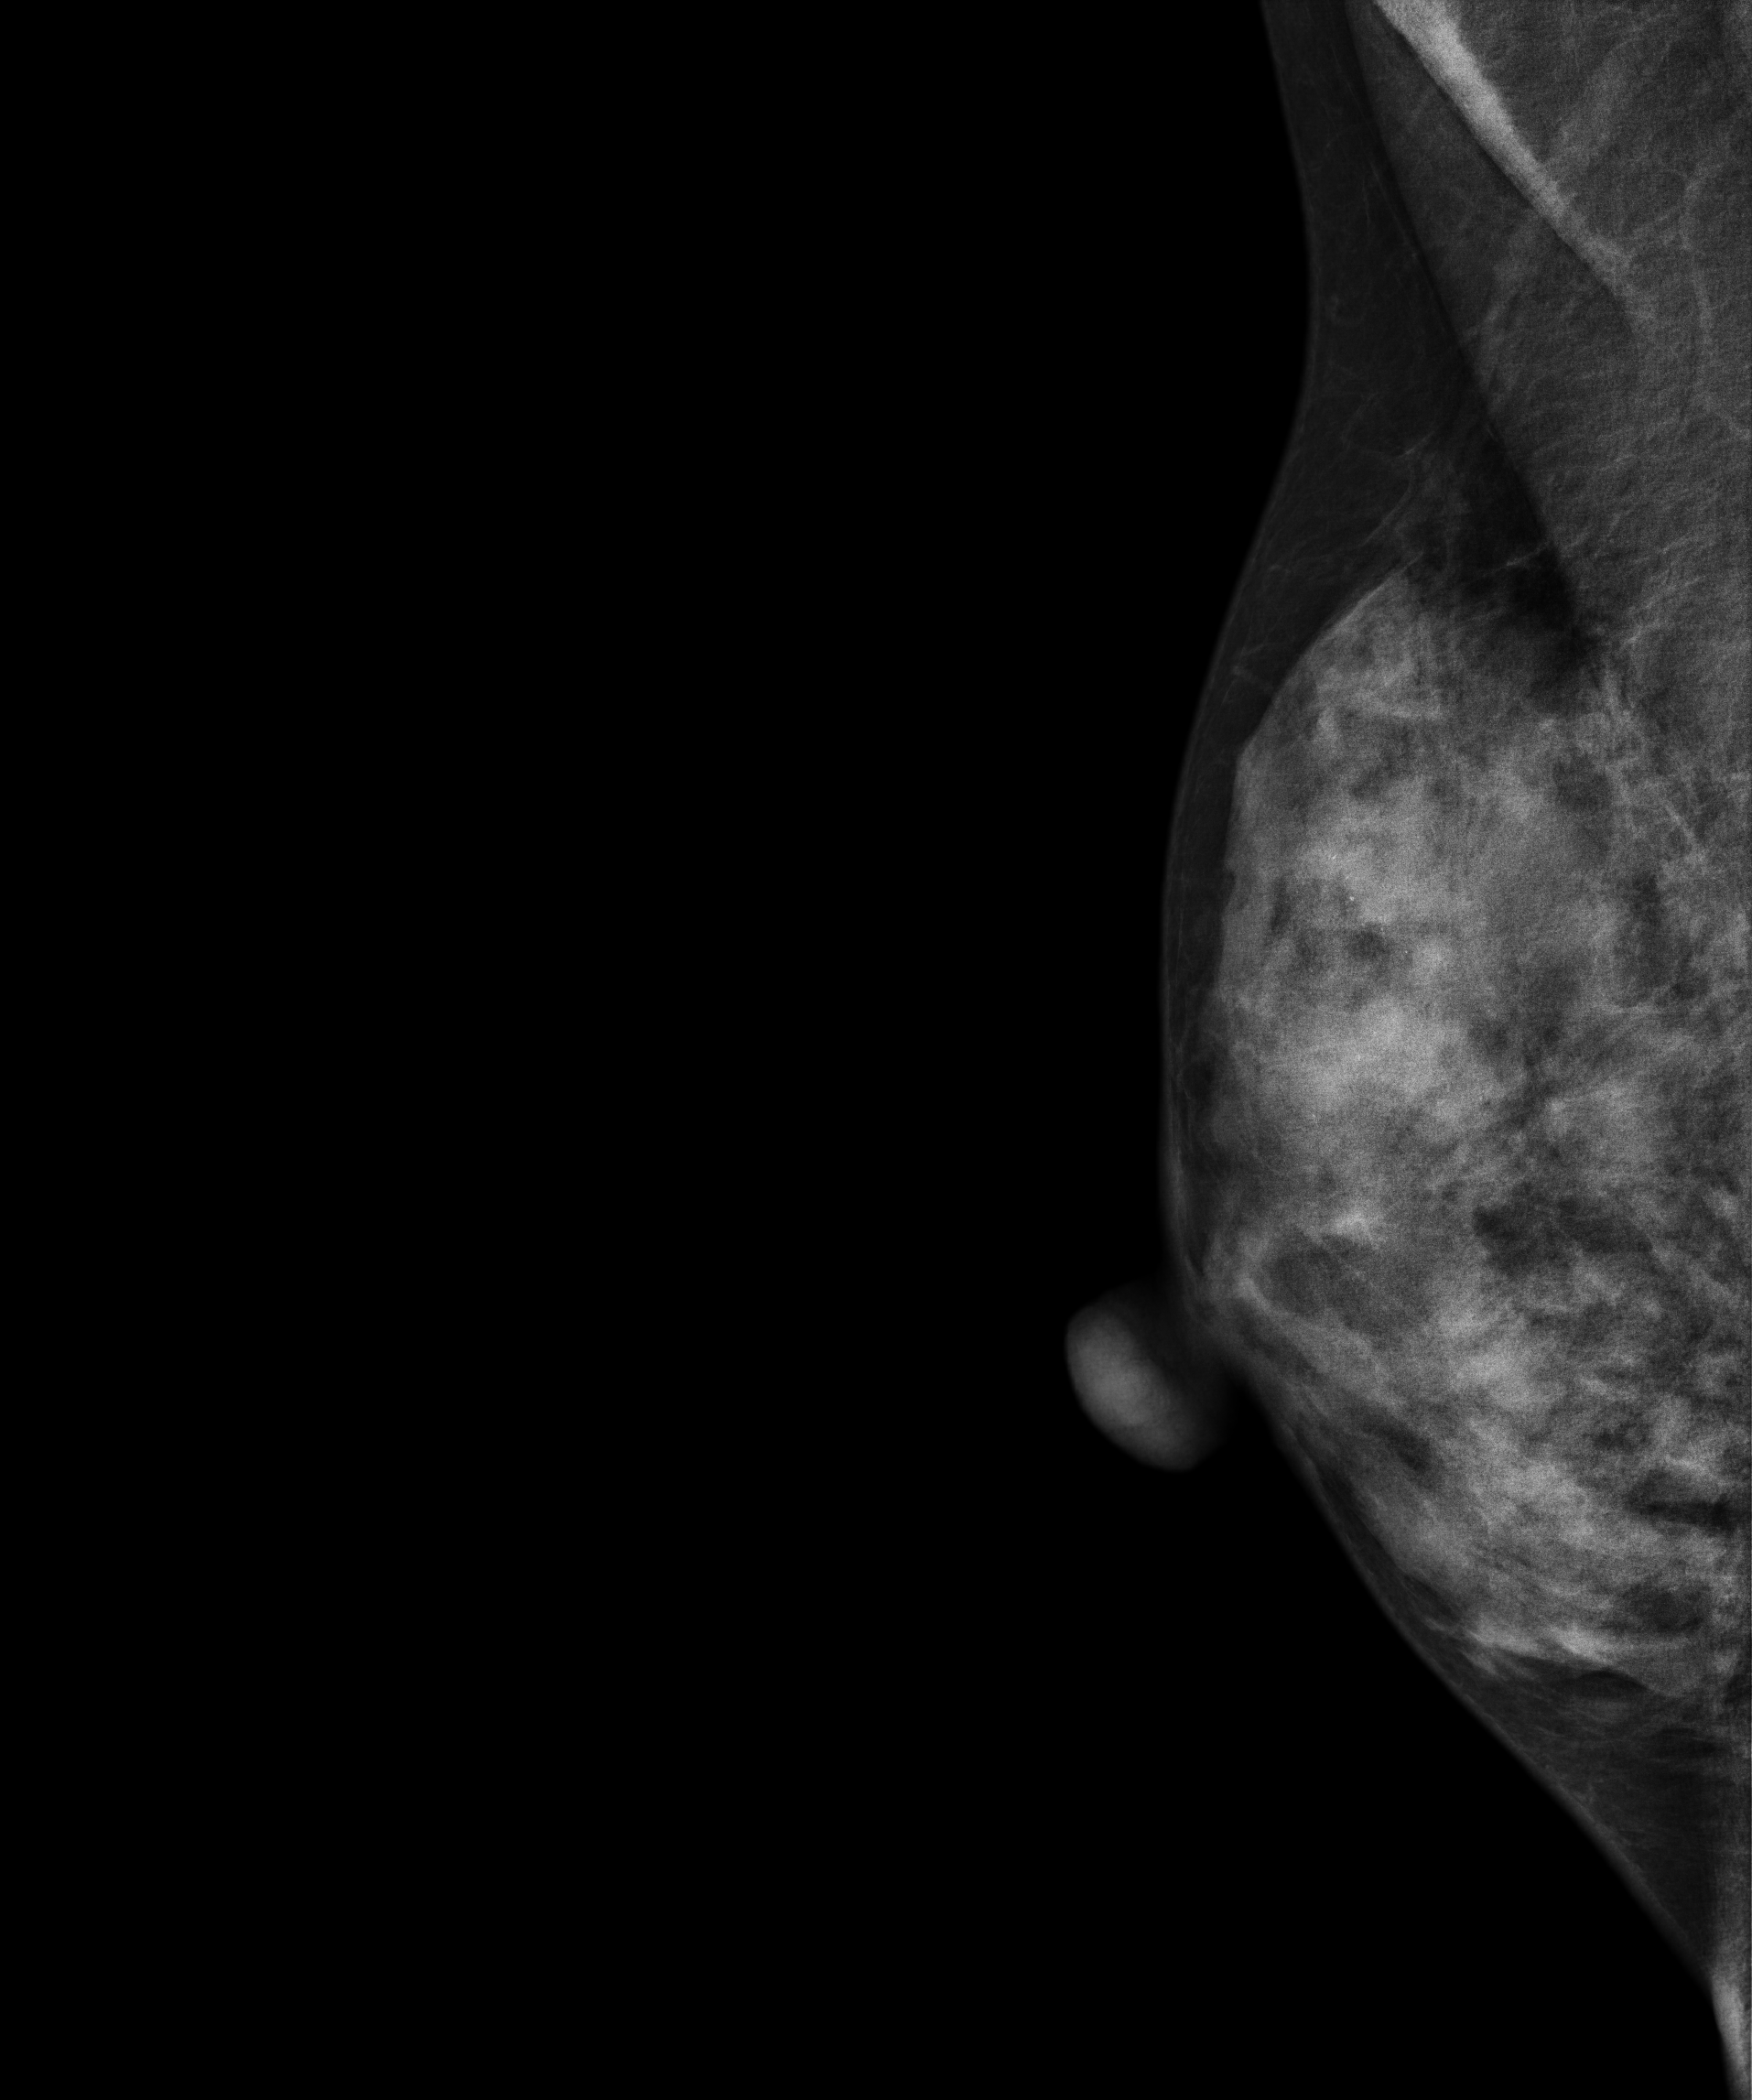
Digital mammography. Right breast, medio-lateral oblique projection. 36-year-old patient.
Contralateral breast — no documented abnormality on this side.